Mammogram — left MLO. 19-year-old patient.
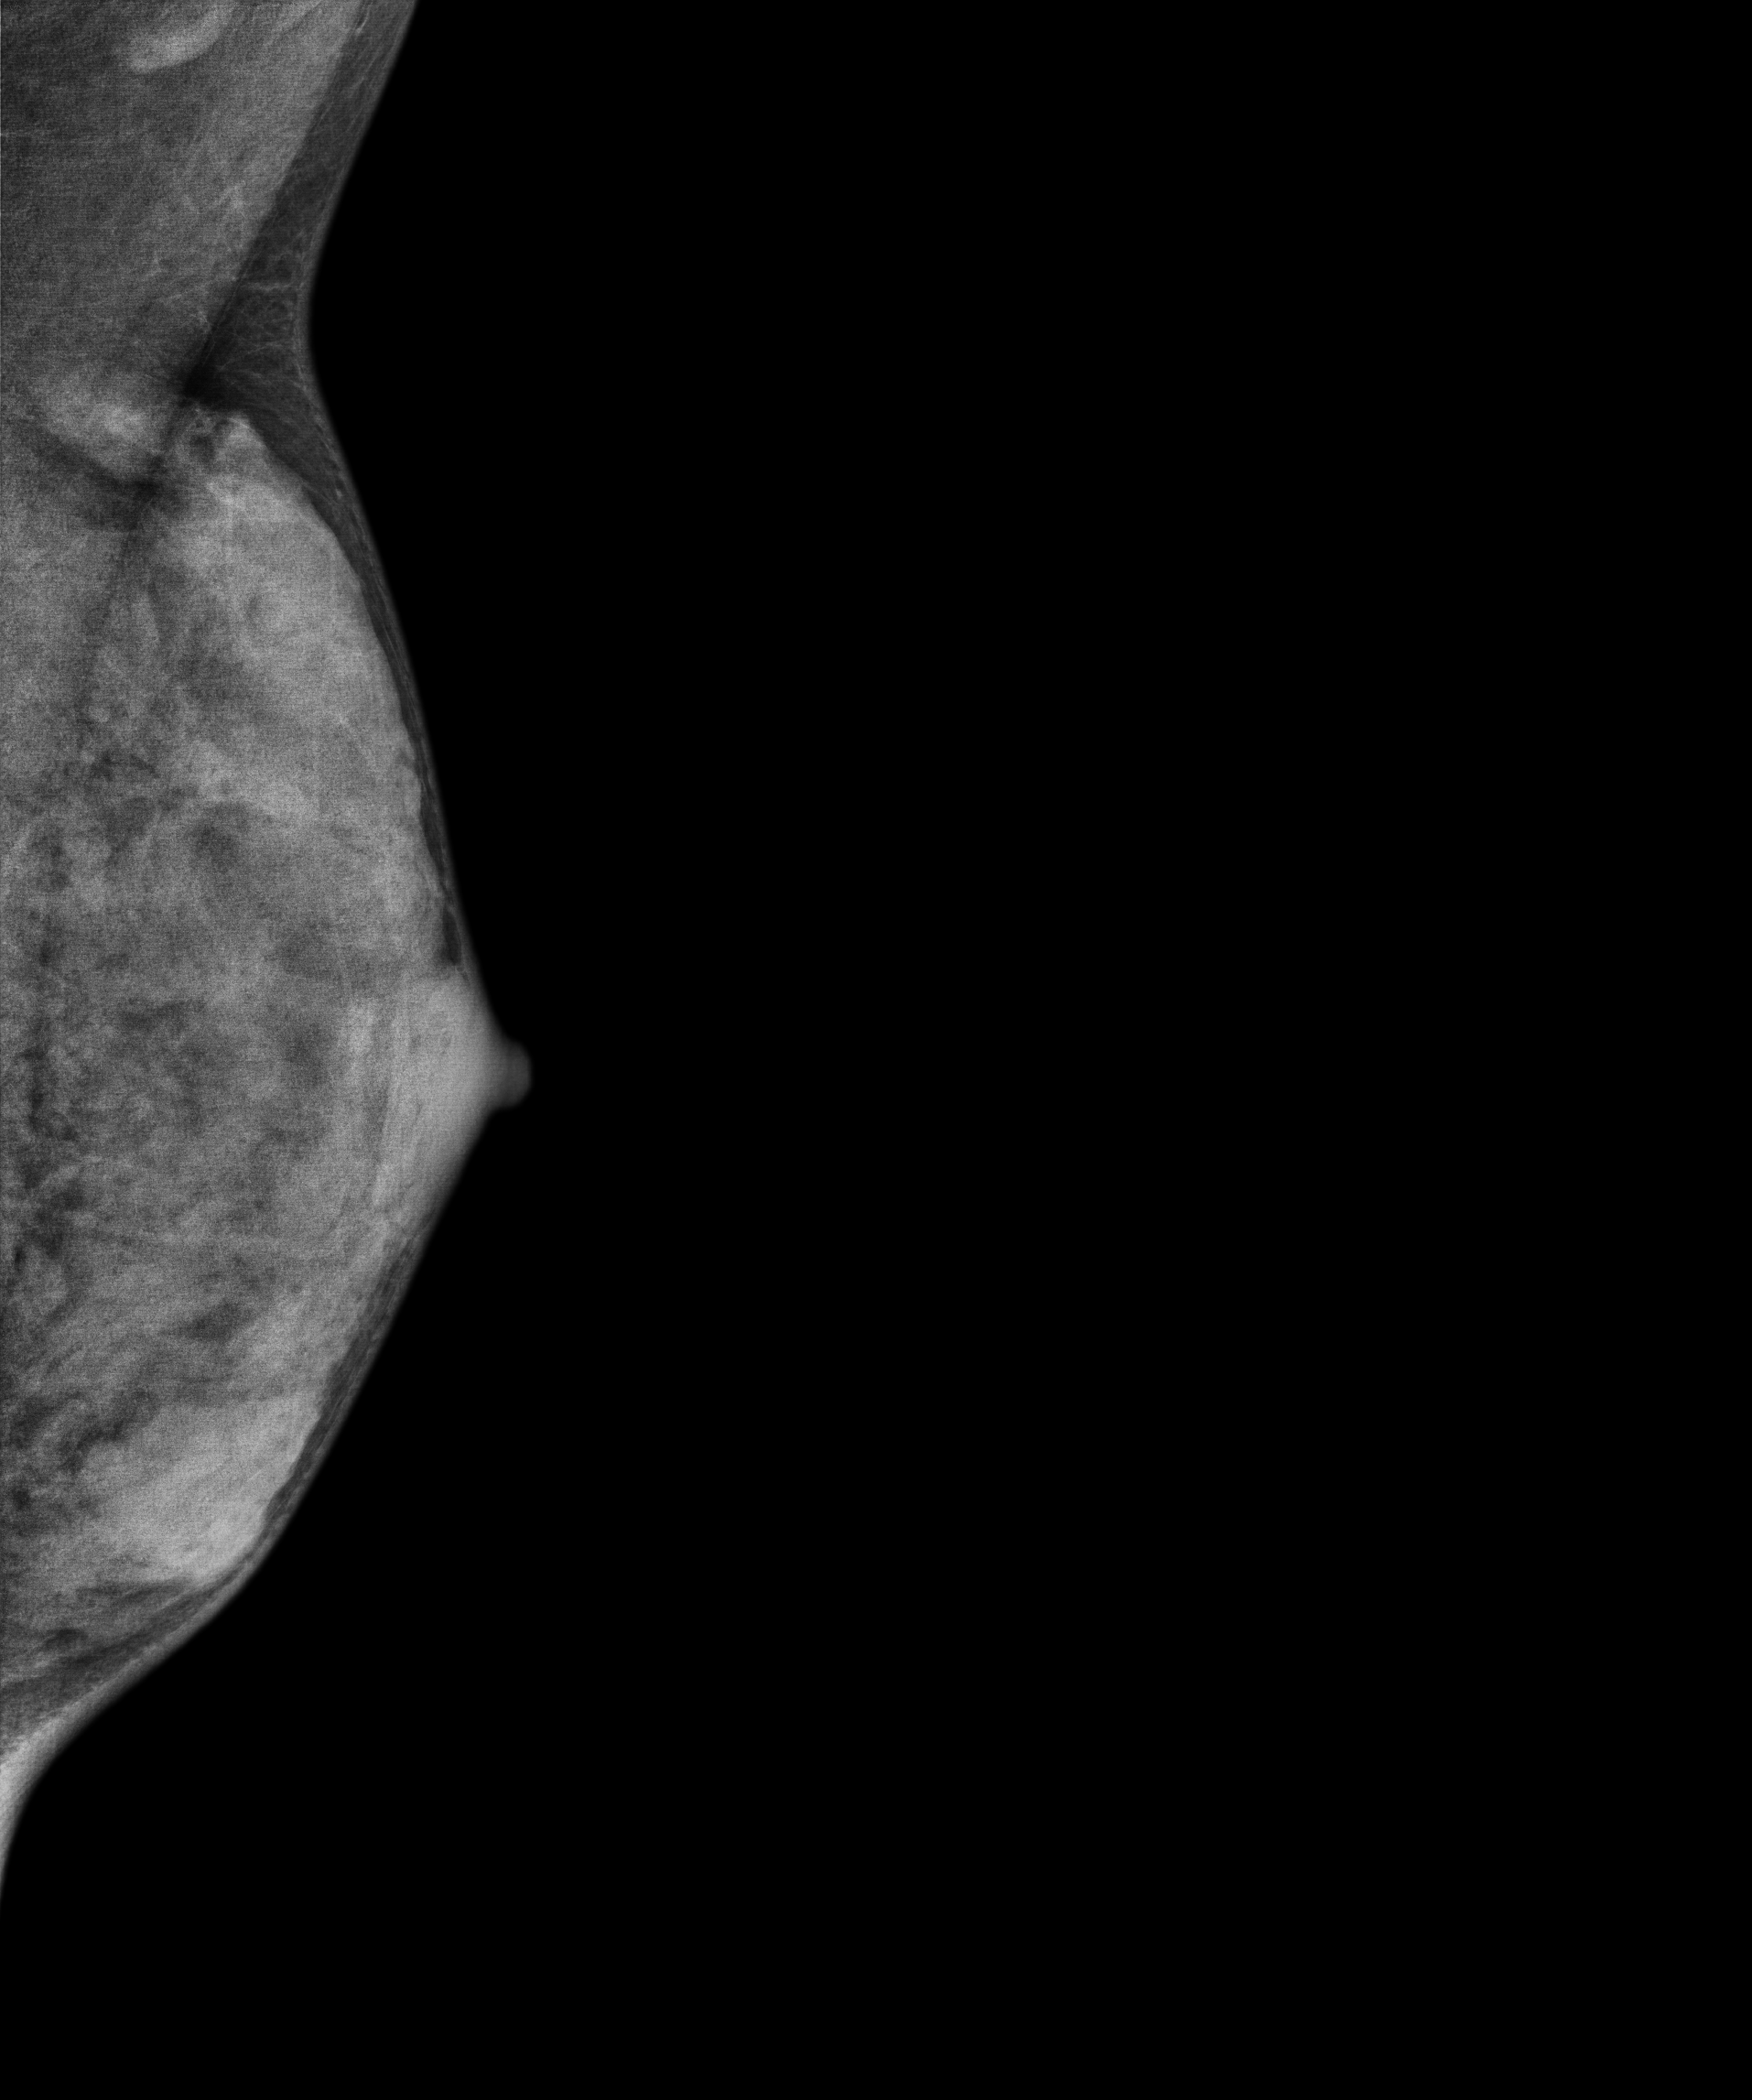
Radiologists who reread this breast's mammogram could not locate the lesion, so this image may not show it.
This breast has a mass, pathology-confirmed benign.